MLO mammogram of the left breast. 31 y/o patient.
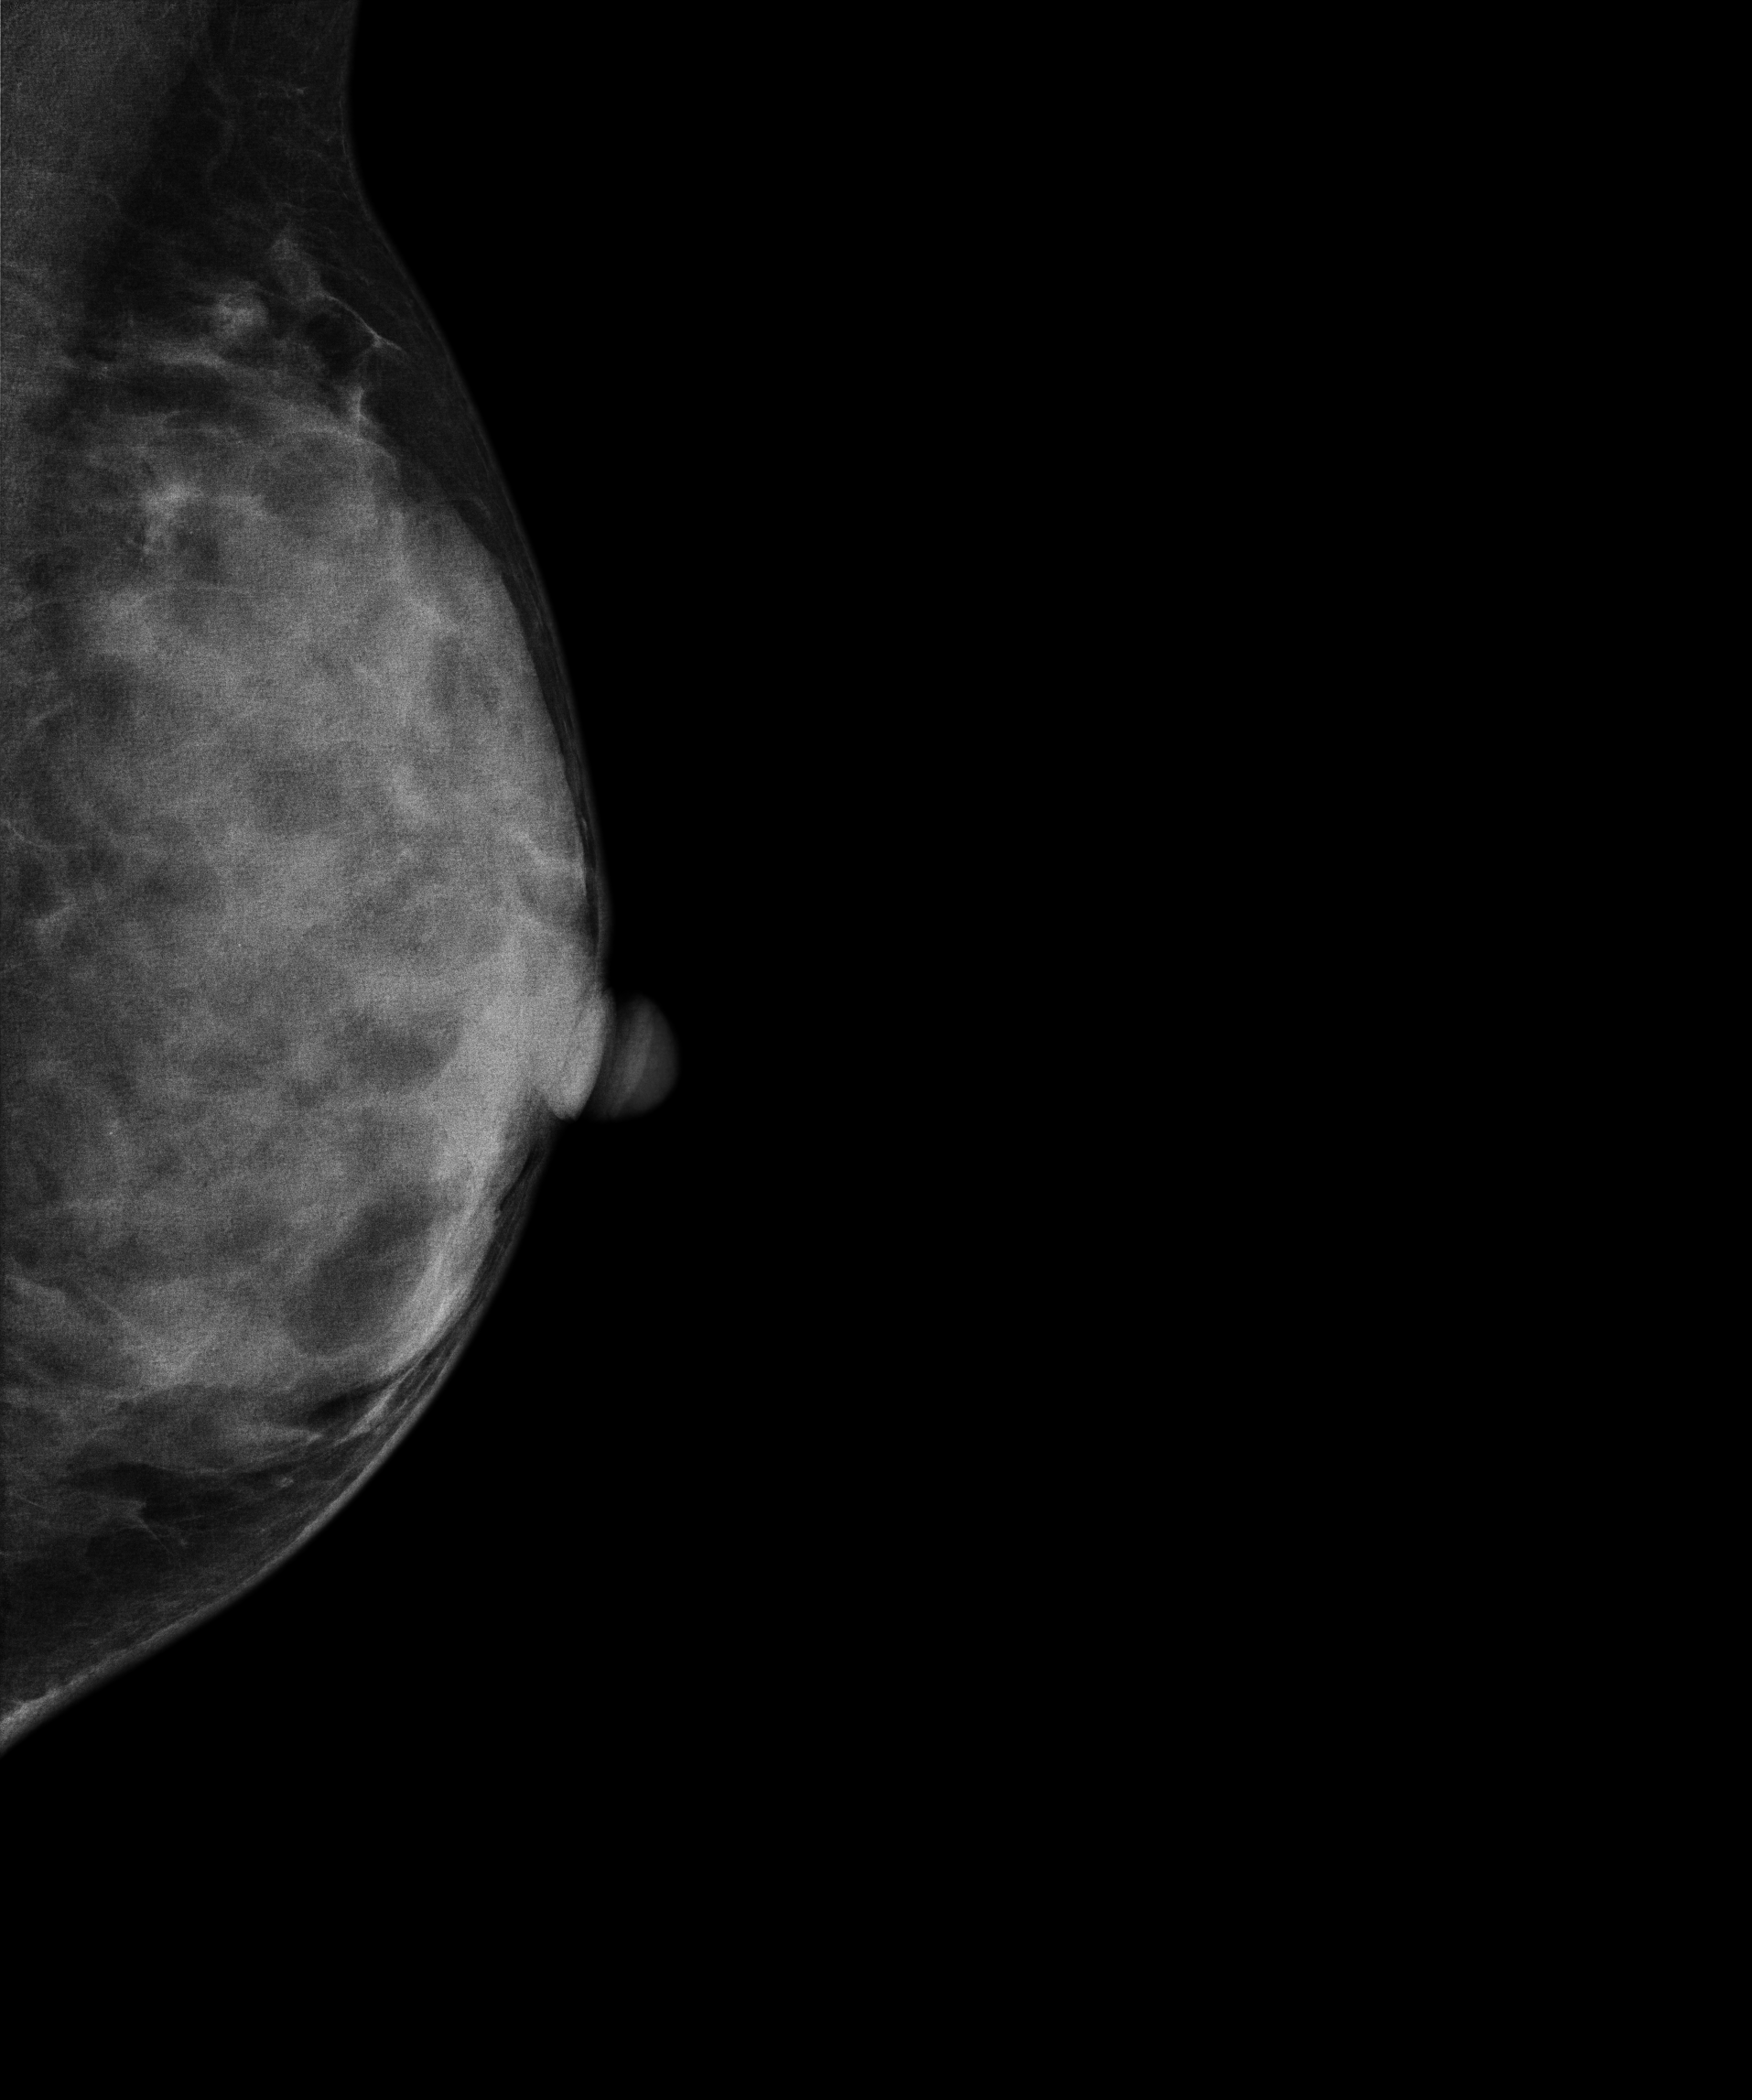
Contralateral breast — no documented abnormality on this side.